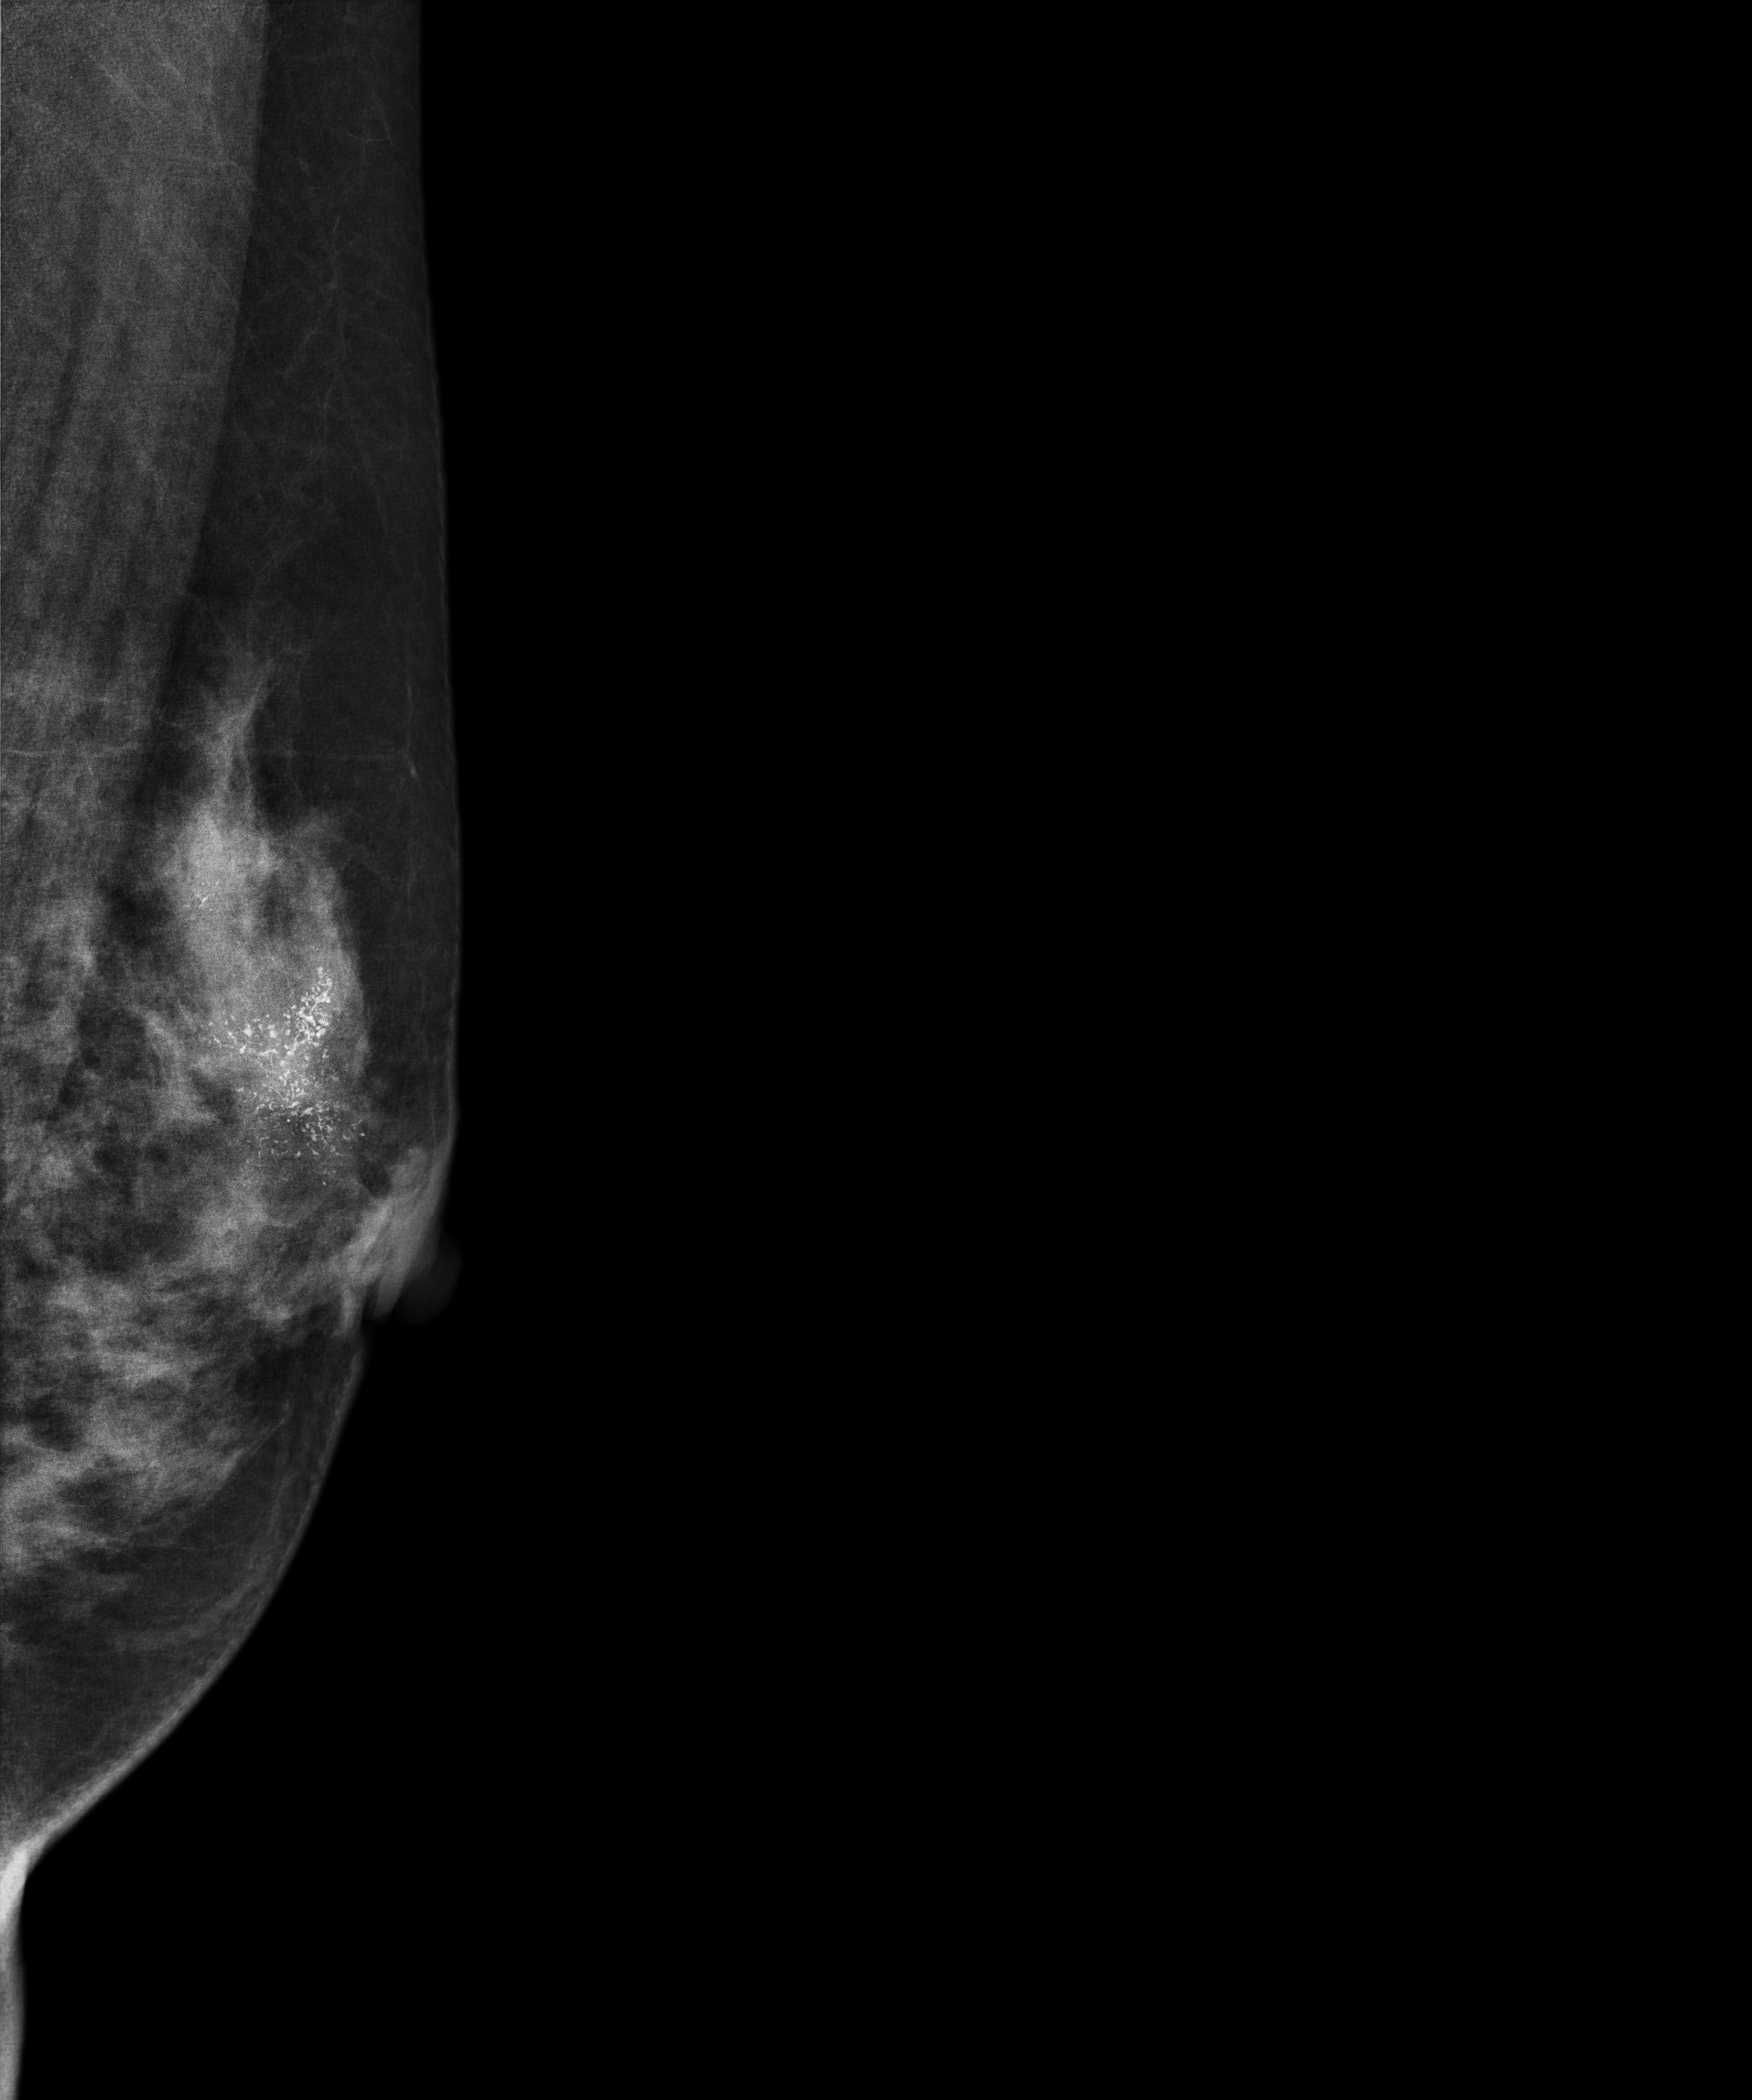
Left-breast mammogram, medio-lateral oblique. 44 y/o patient.
This breast has calcifications, biopsy-proven malignant. Molecular subtype: HER2-enriched.